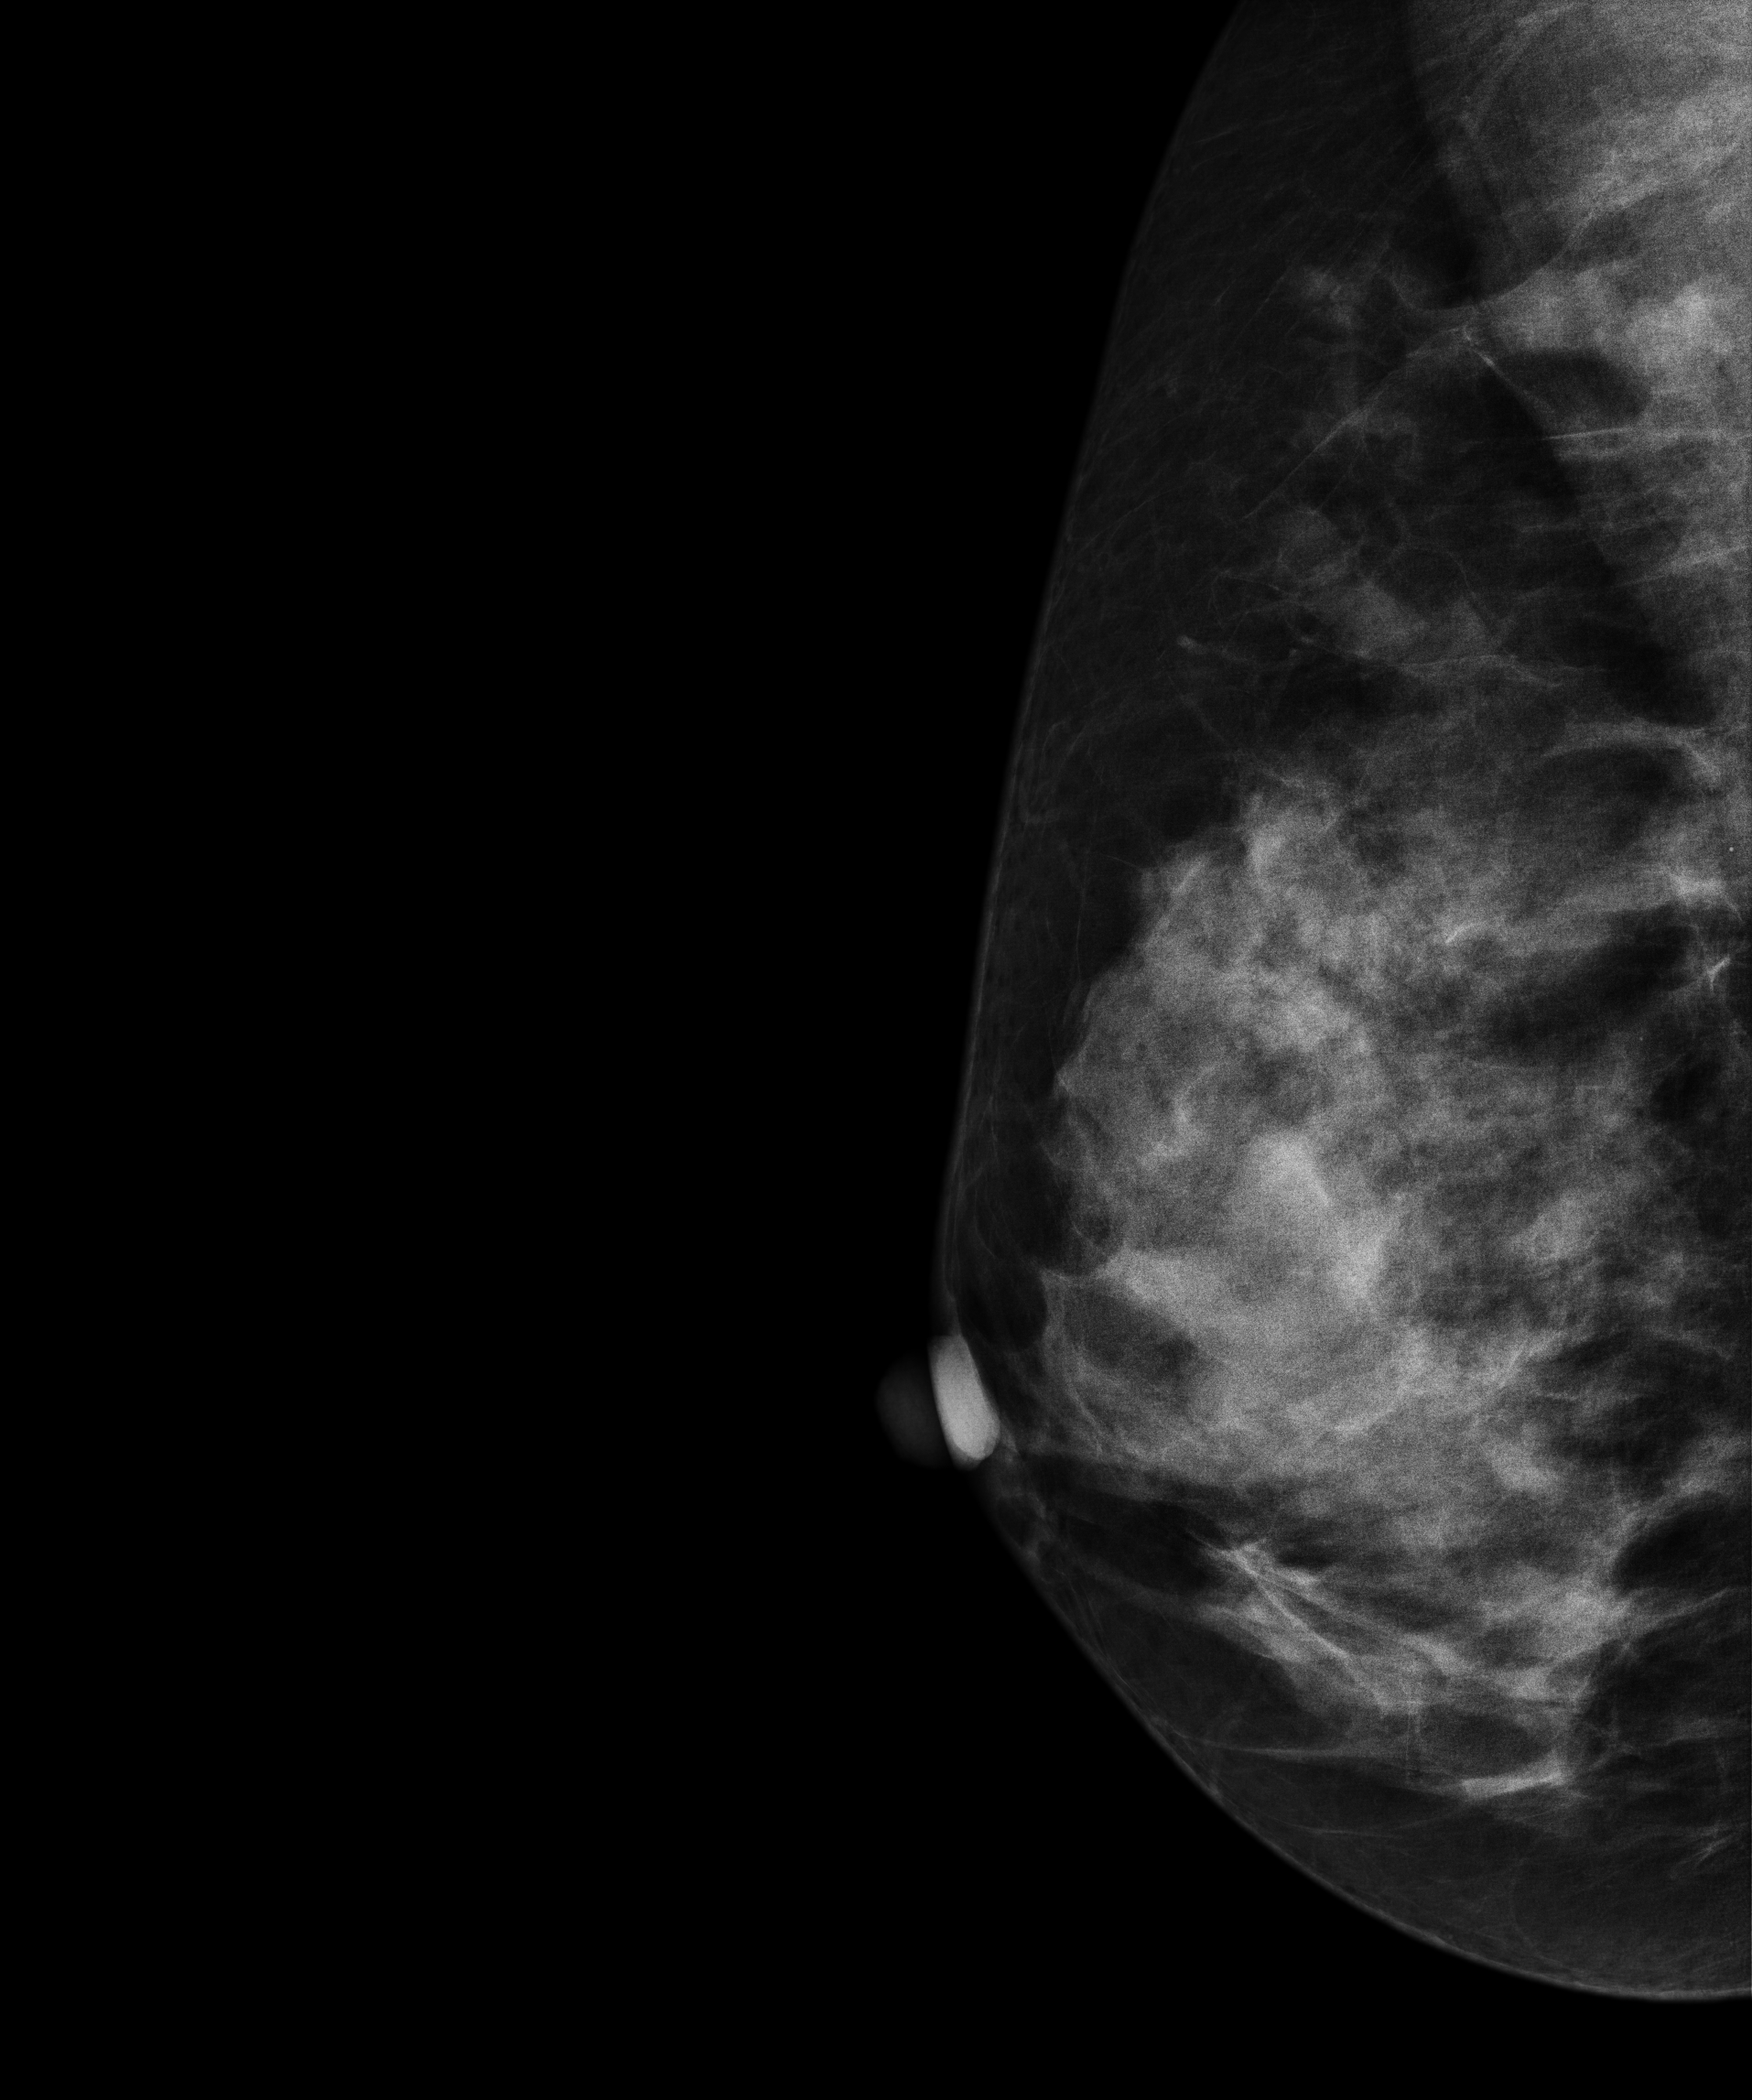
Mammogram — right medio-lateral oblique. 51 y/o patient.
This breast has a mass, pathology-confirmed malignant.